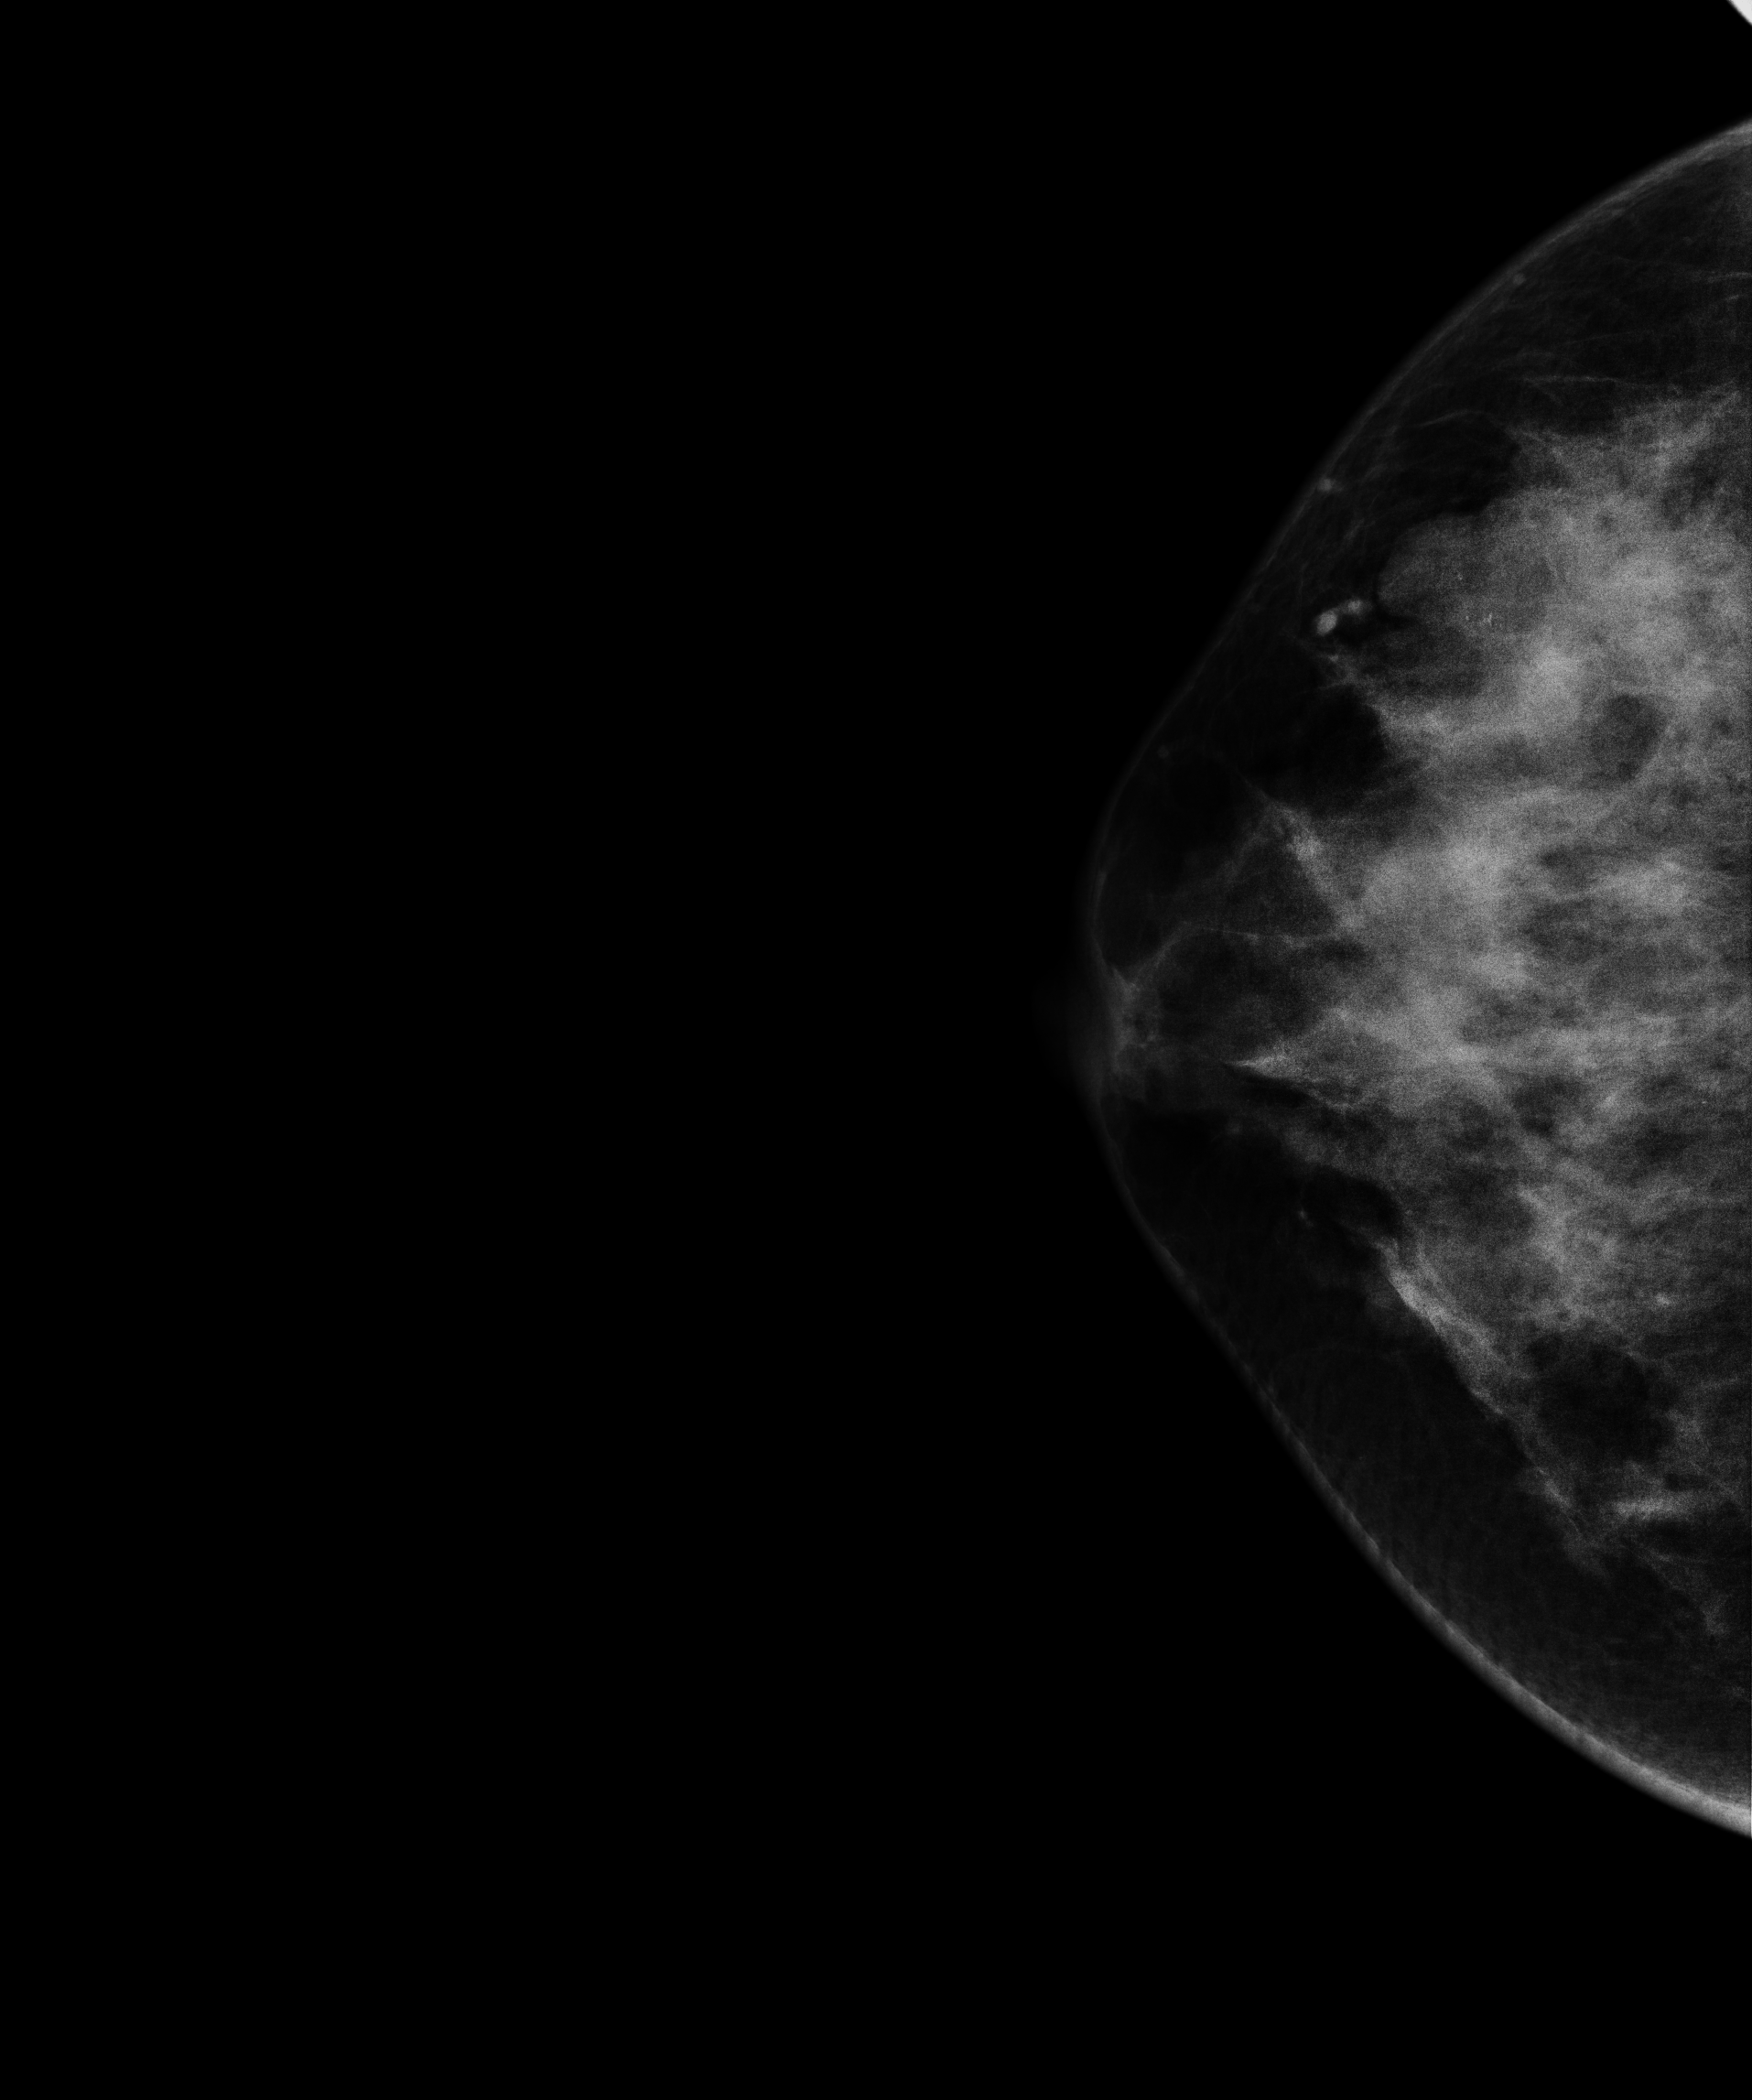
Mammogram, right breast, CC view. 53-year-old patient.
This breast has a mass, biopsy-proven malignant. Molecular subtype: luminal B.